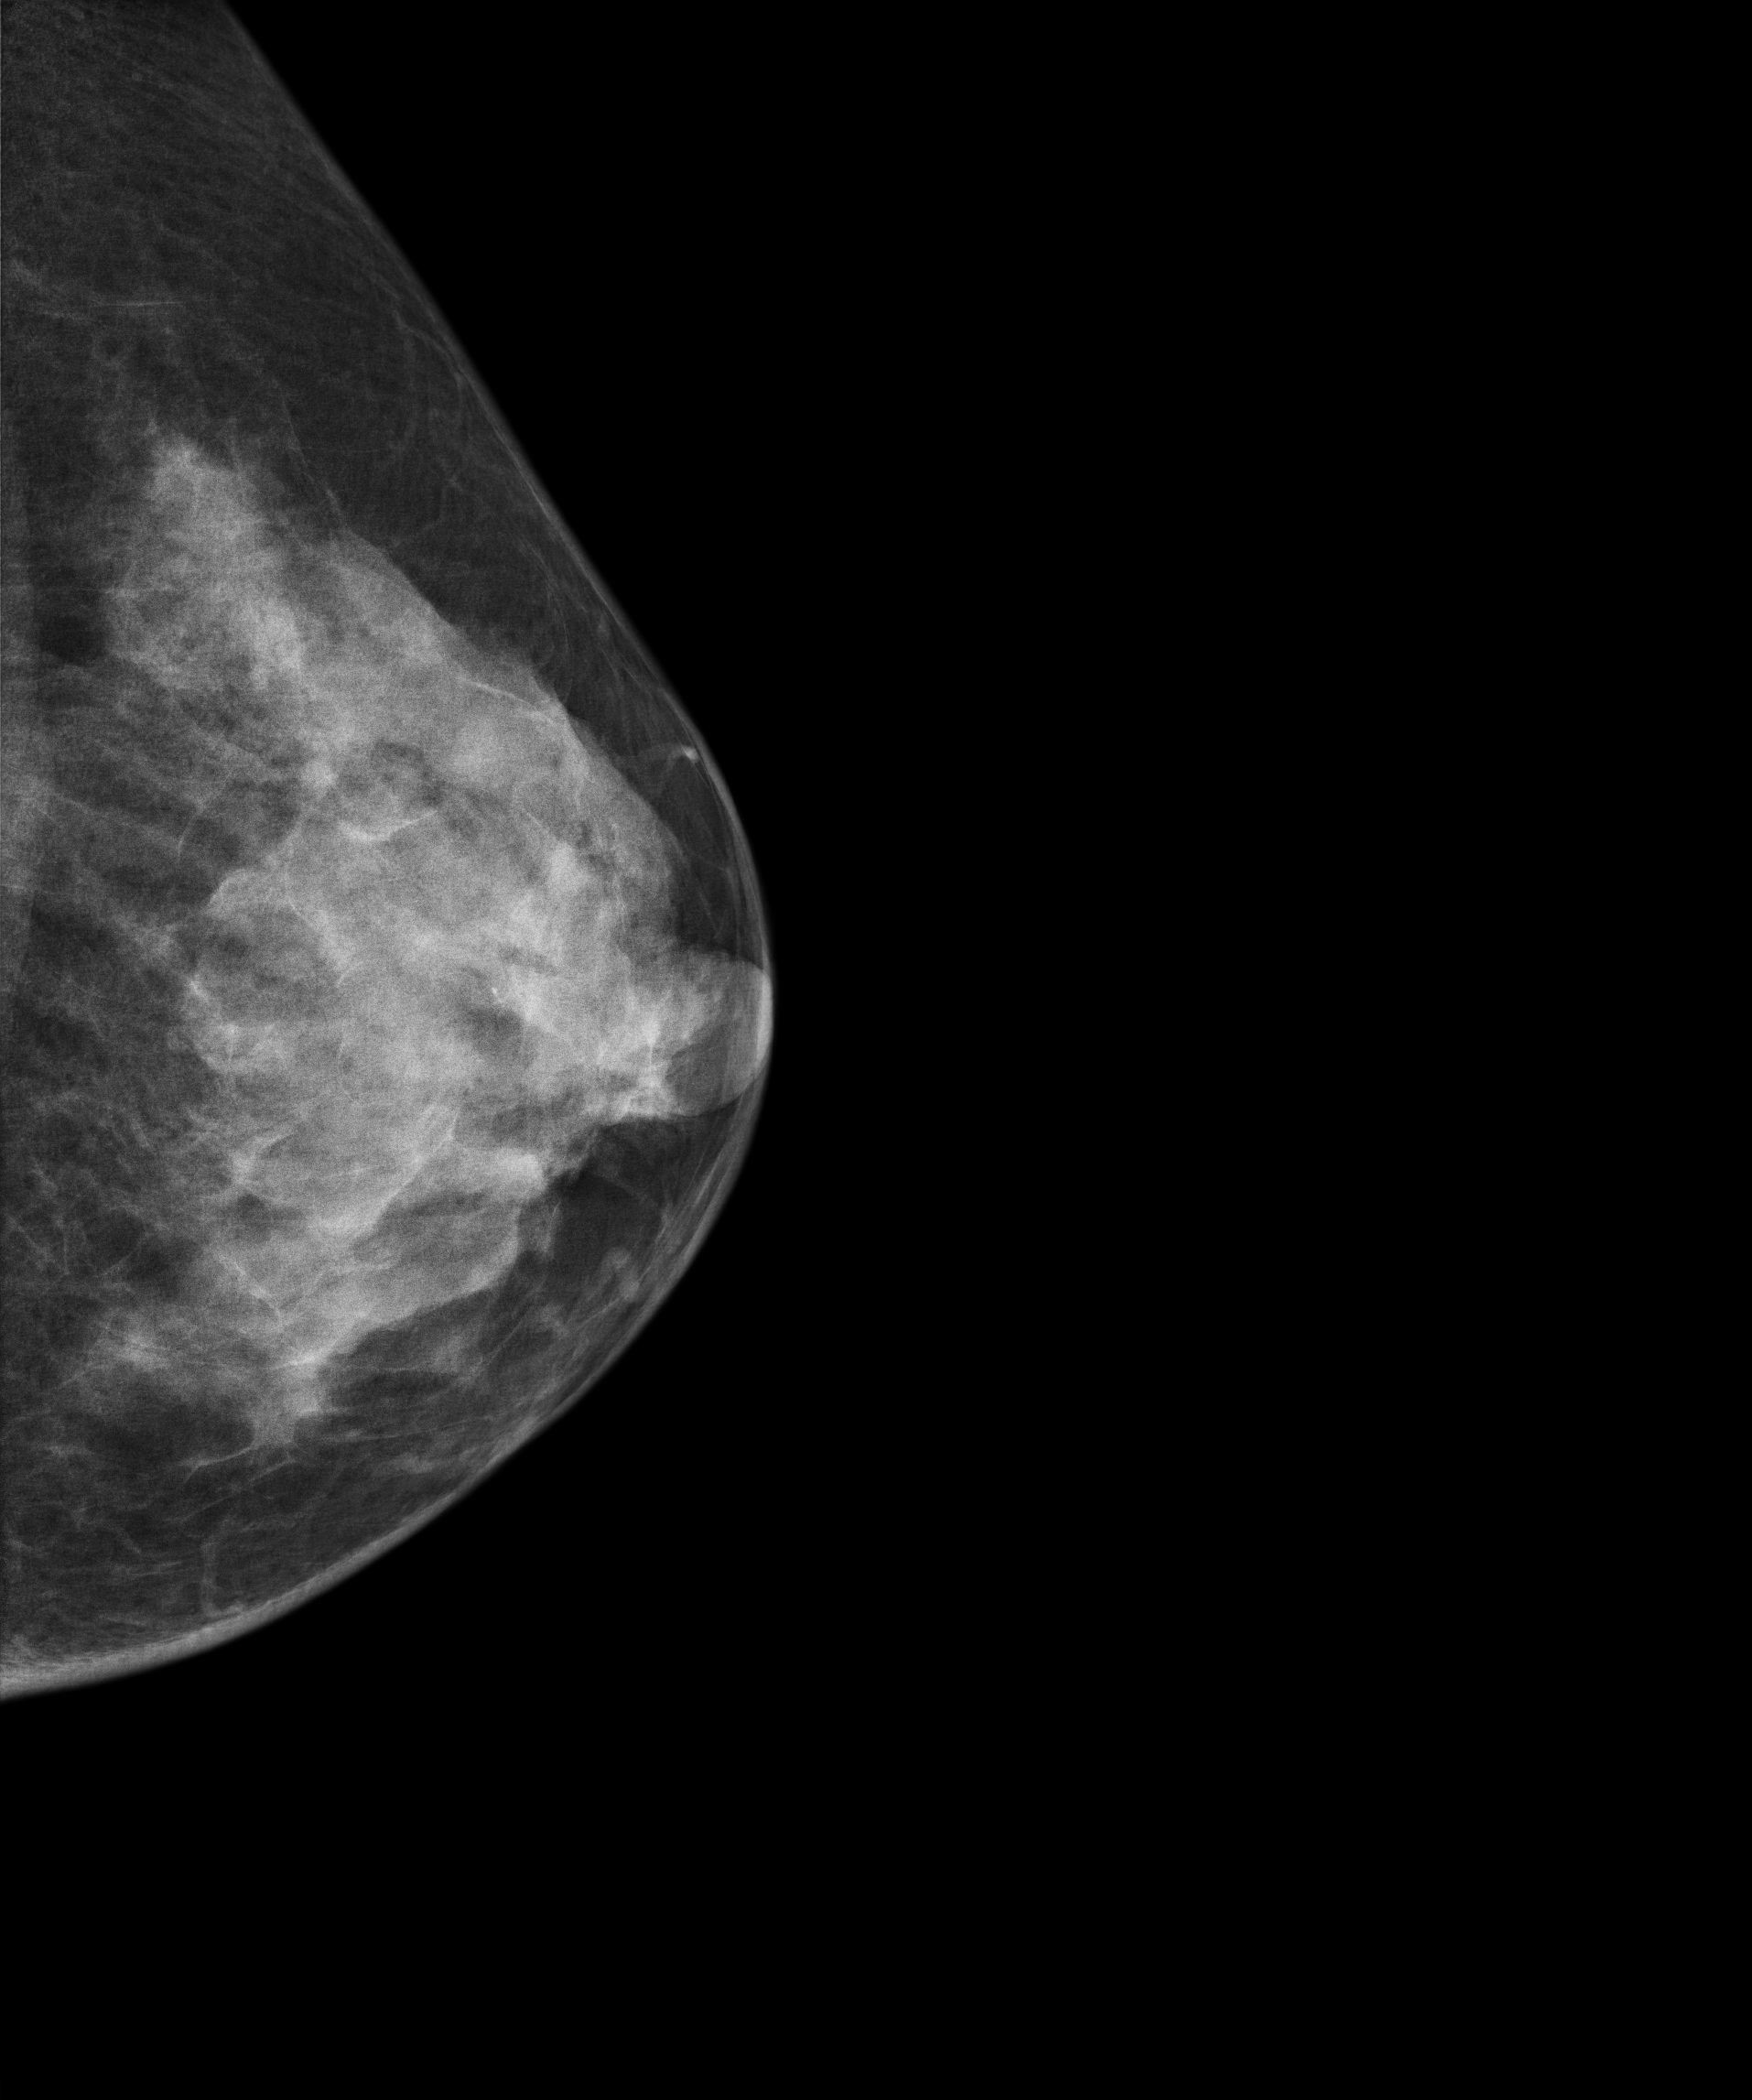
Mammogram, left breast, CC view. 49 y/o patient.
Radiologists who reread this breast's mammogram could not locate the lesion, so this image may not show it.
This breast has a mass, biopsy-confirmed benign.